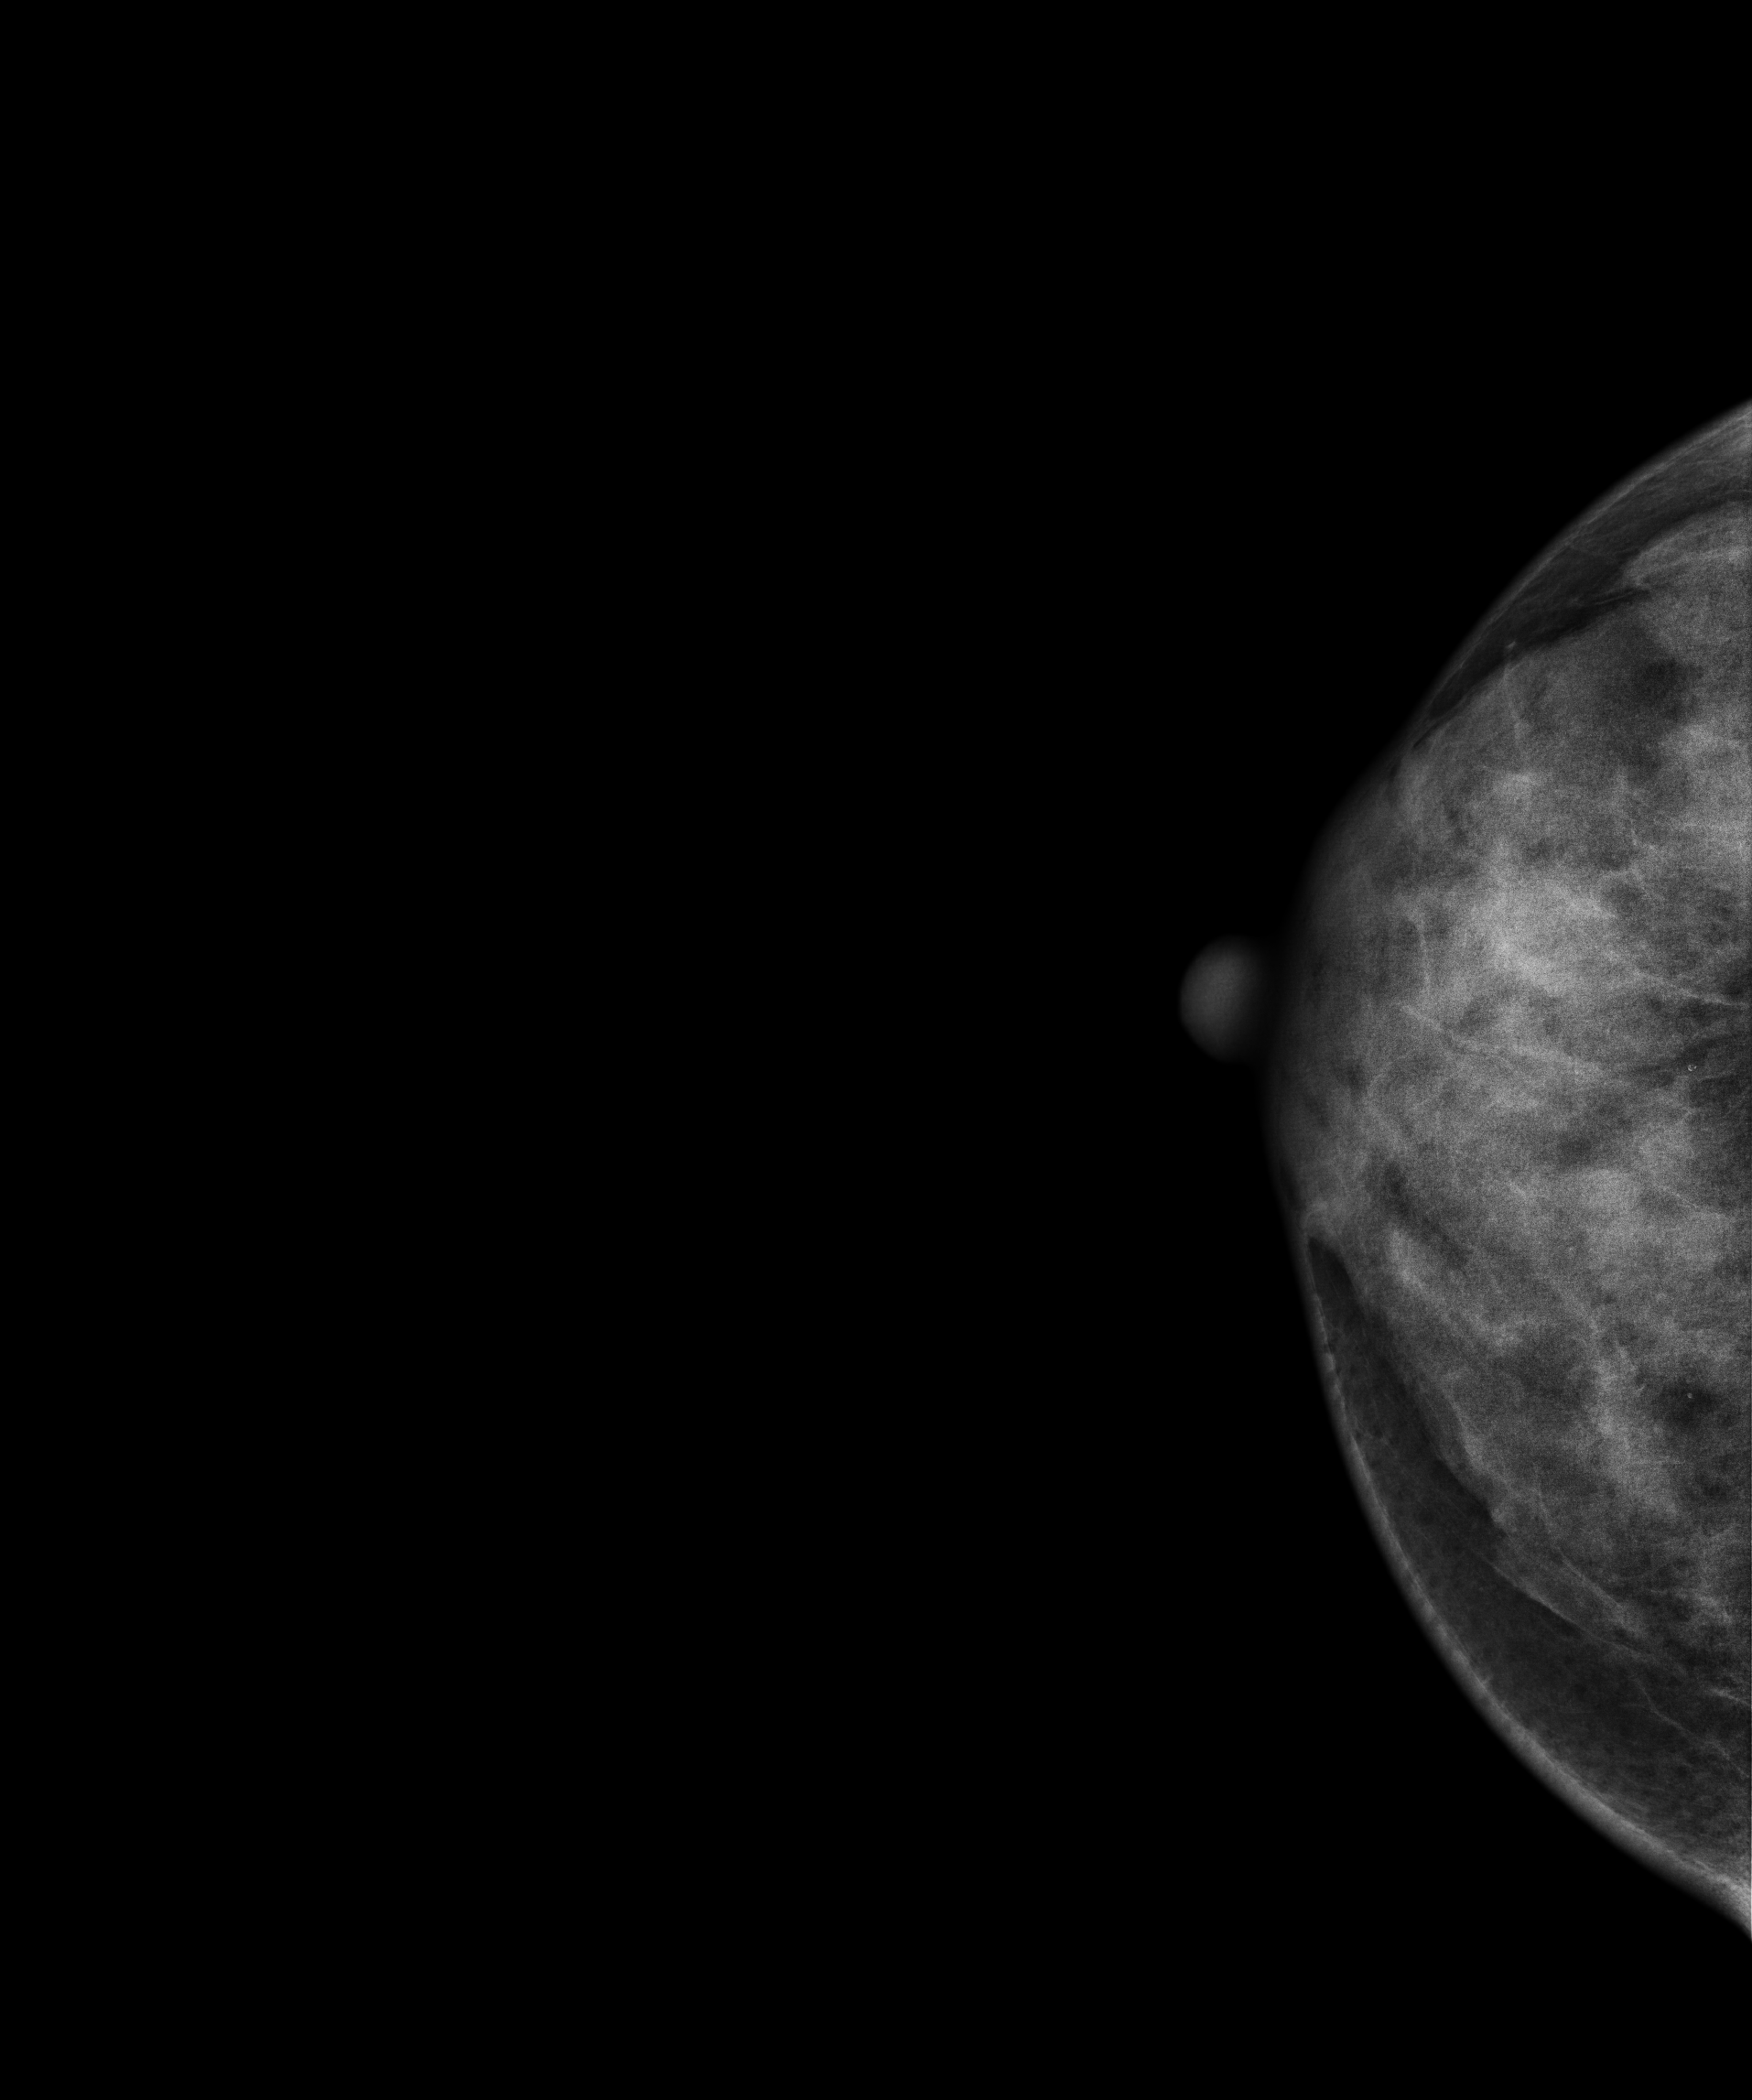
Right-breast mammogram, cranio-caudal. Patient age 44.
Contralateral breast — no documented abnormality on this side.